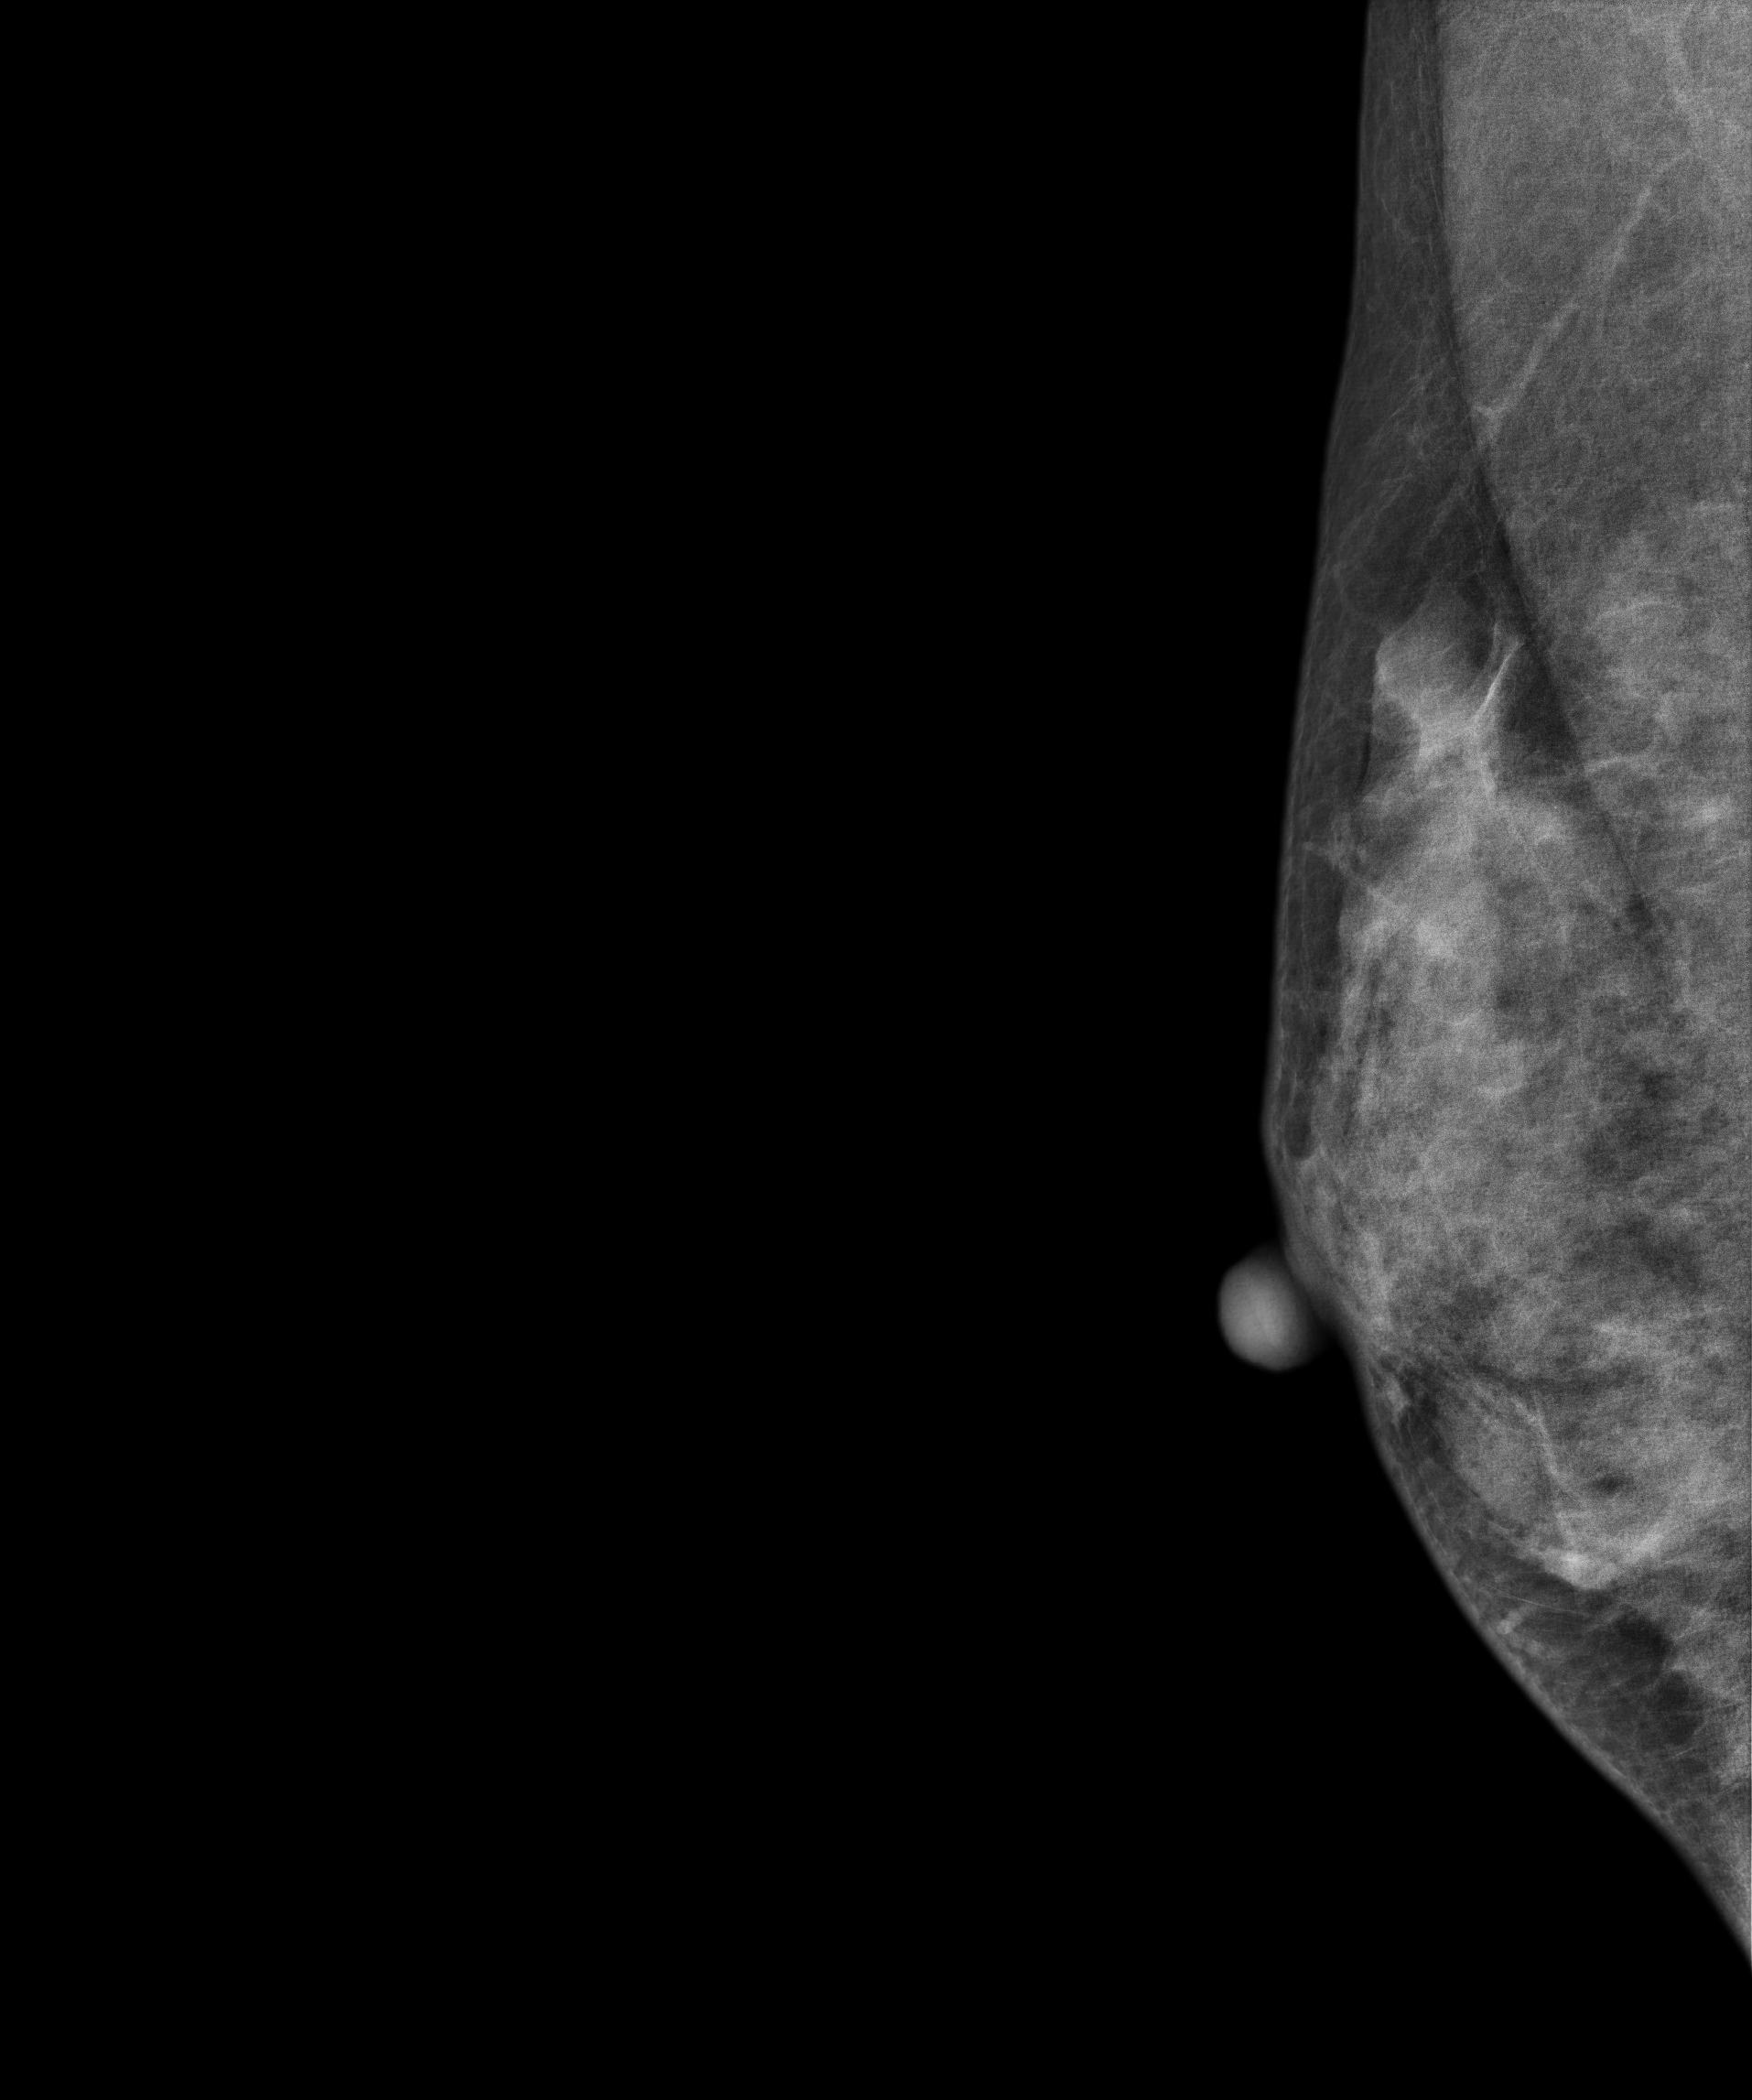
Mammogram, right breast, MLO view. 42-year-old patient.
Contralateral breast — no documented abnormality on this side.